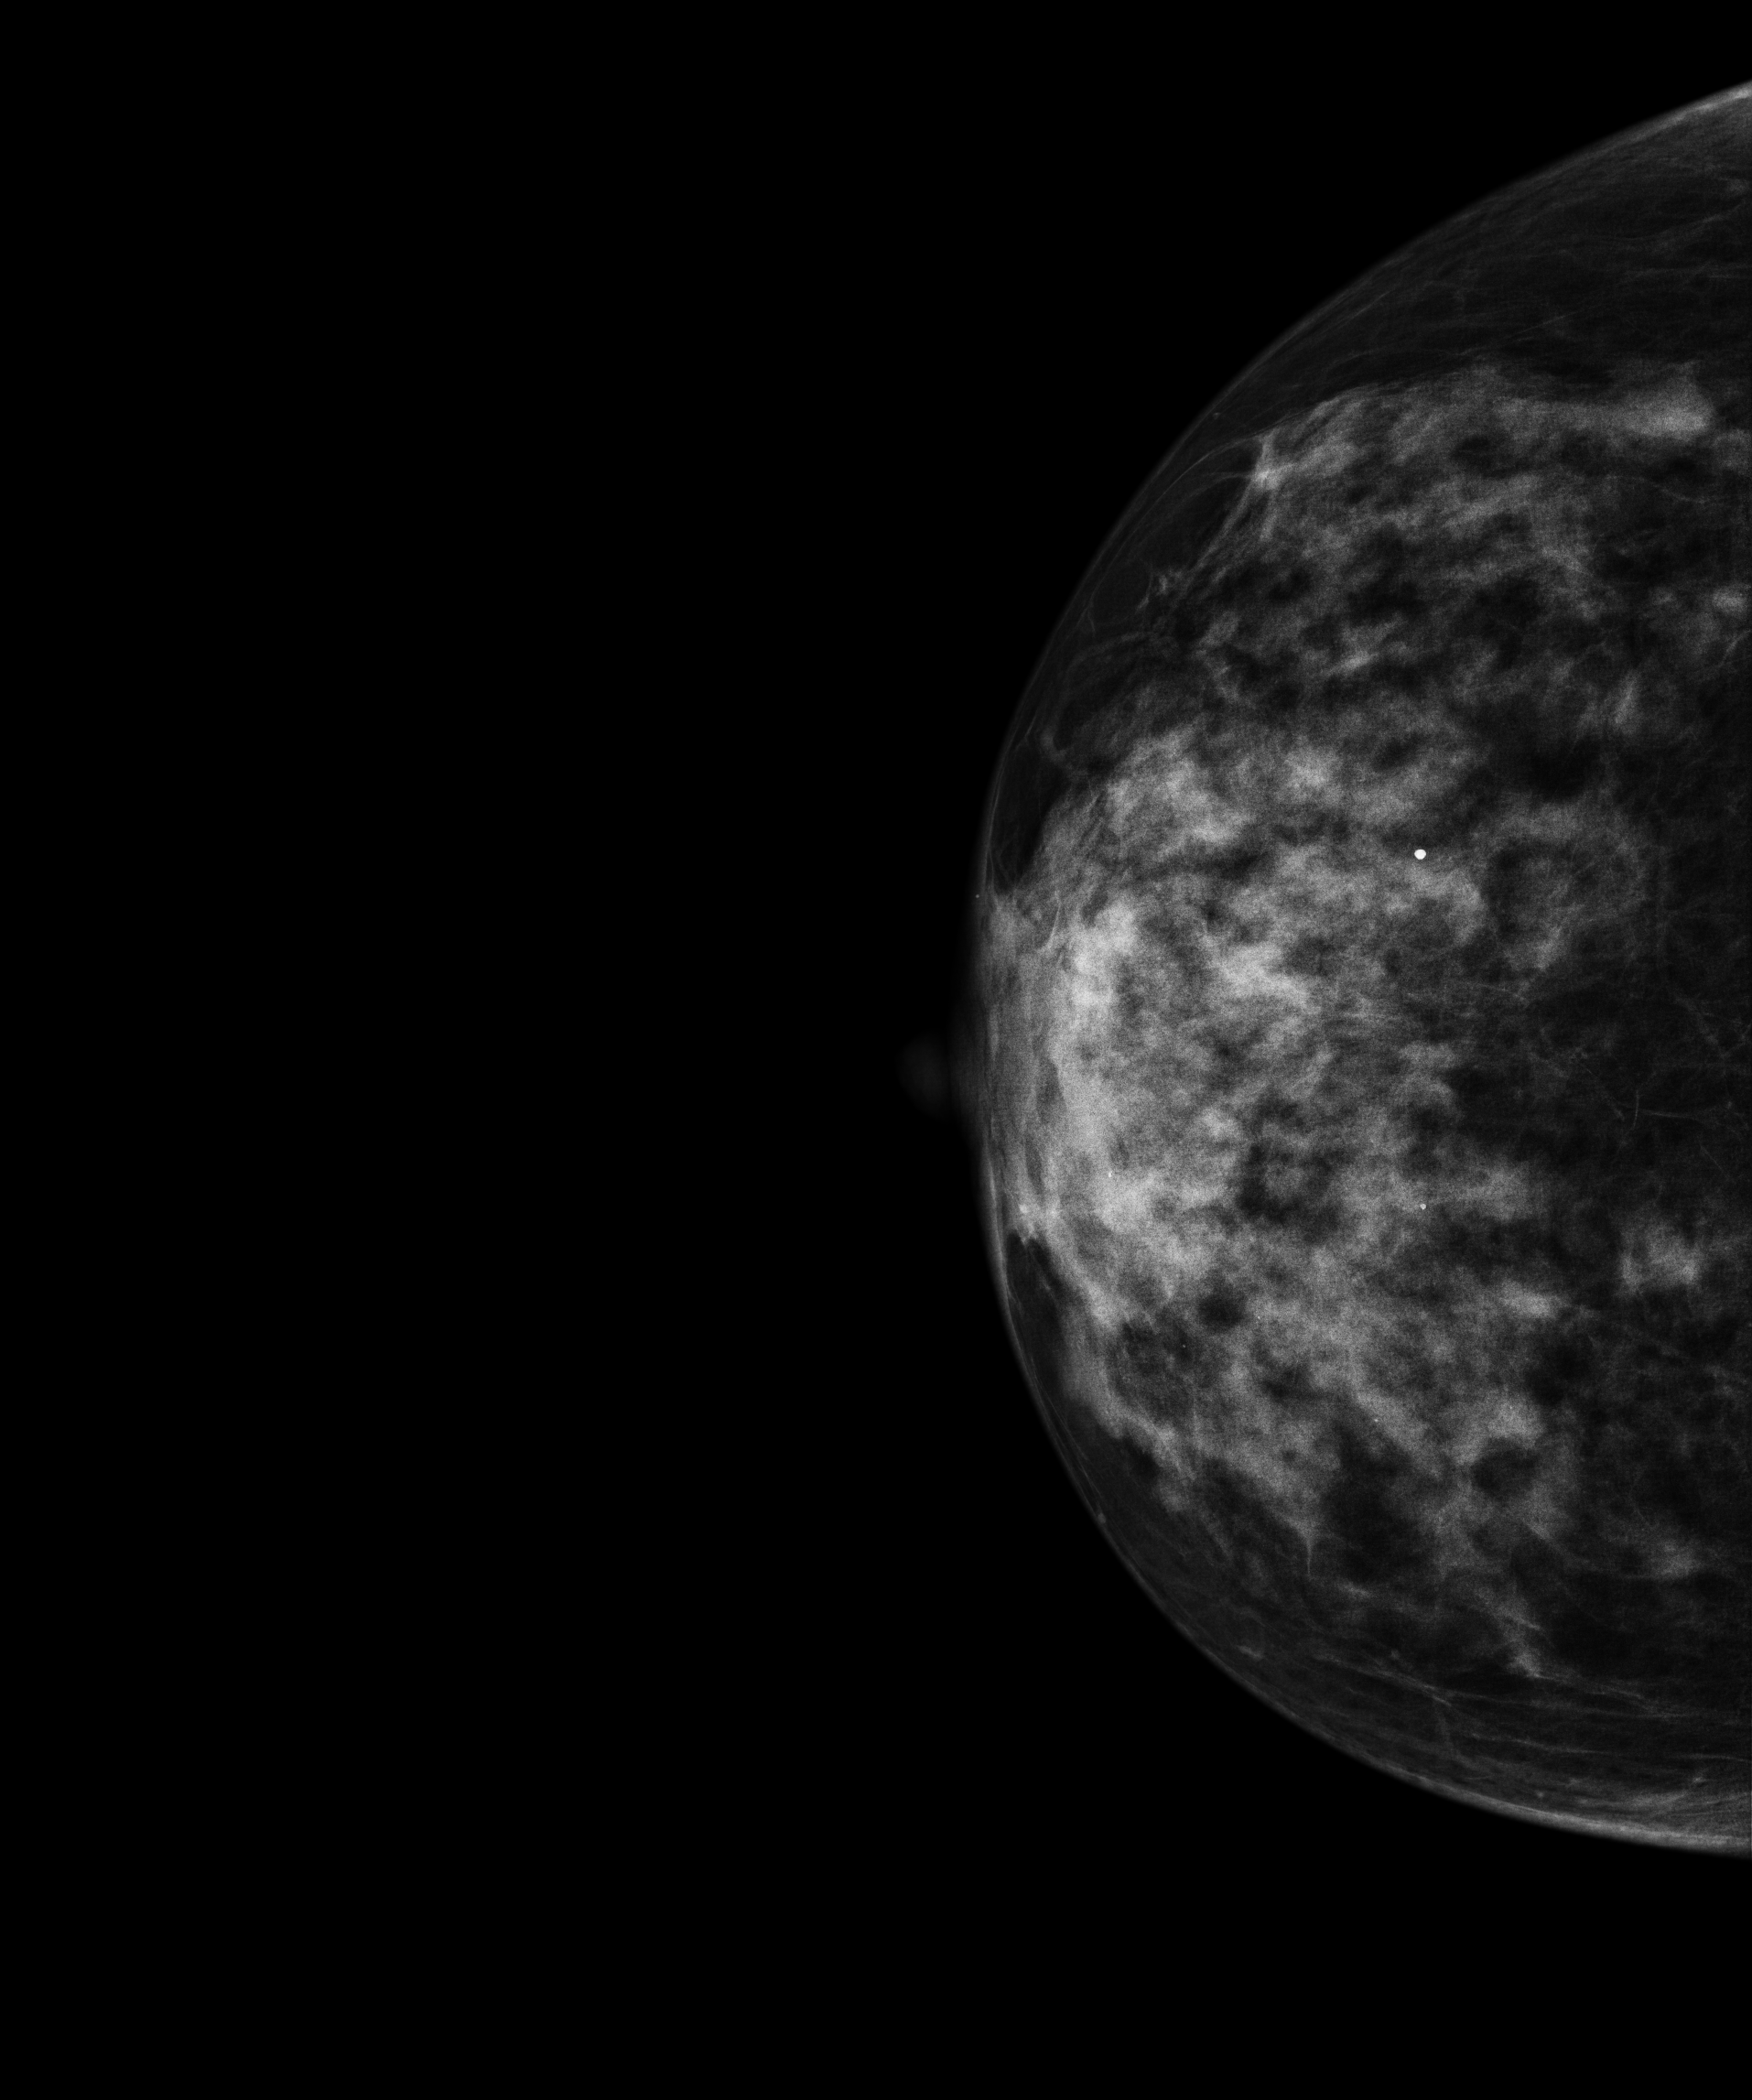
Digital mammography. Right breast, CC projection. Patient age 60.
Contralateral breast — no documented abnormality on this side.